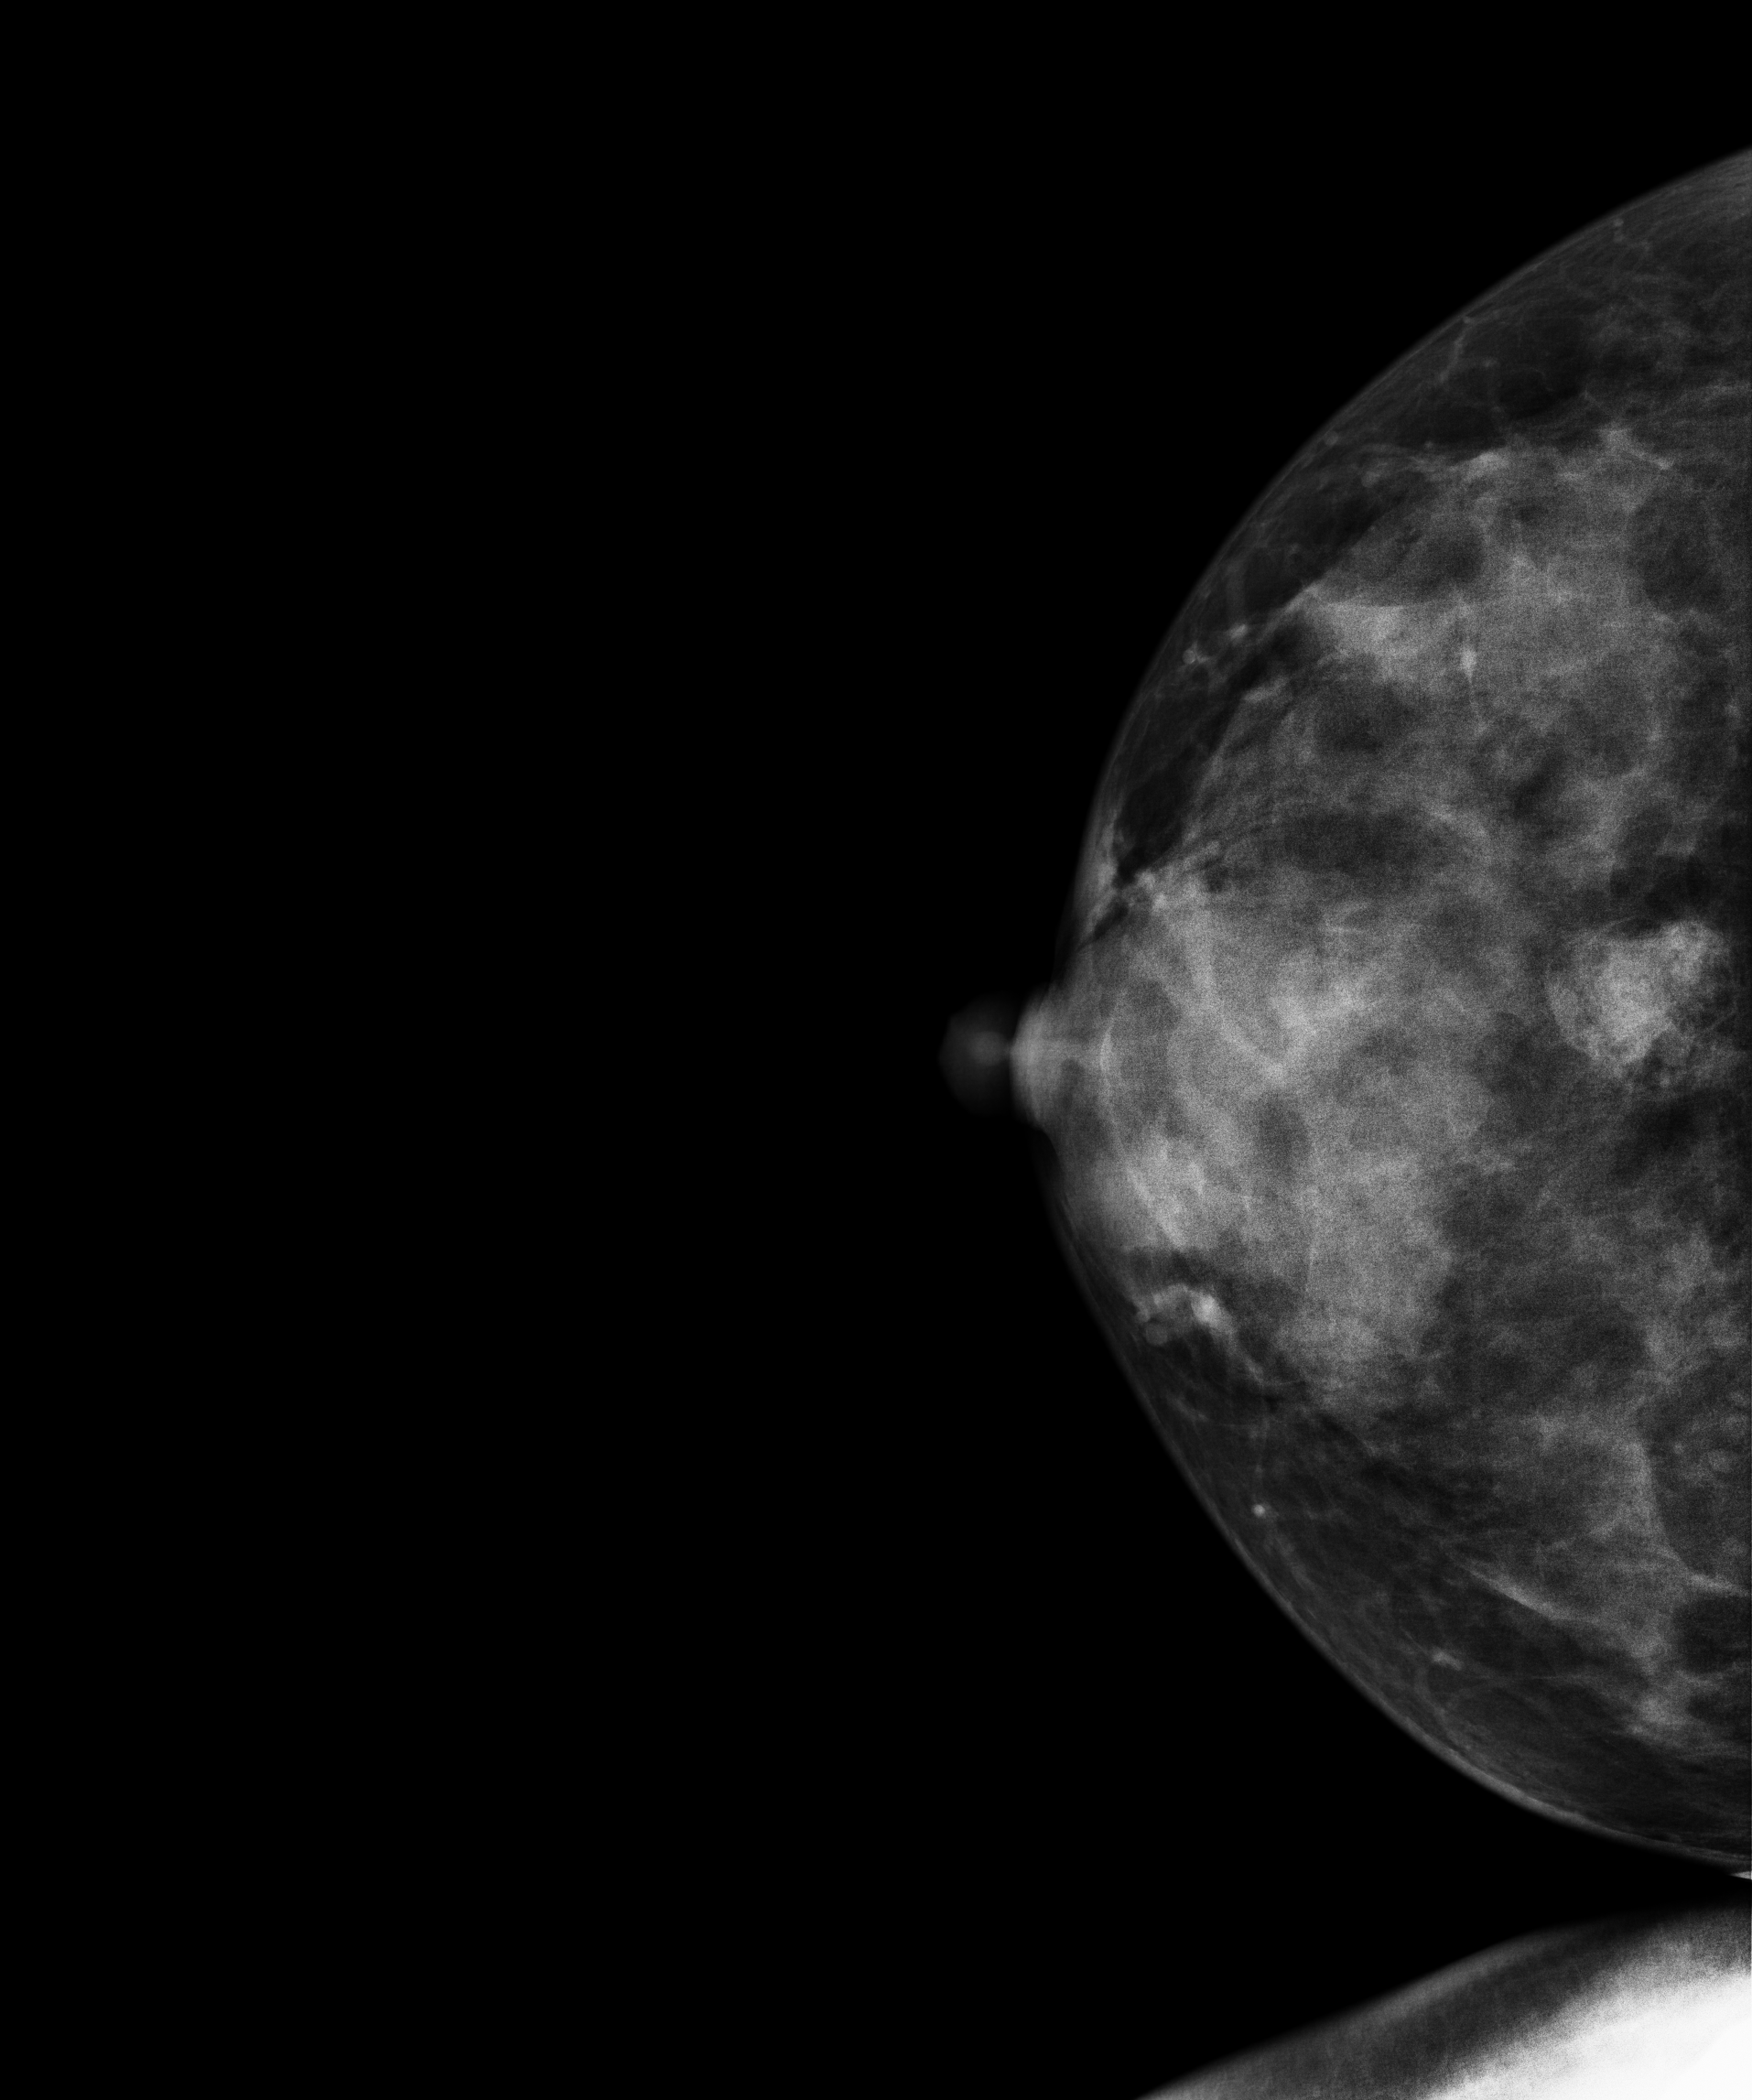
Right-breast mammogram, CC. 29 y/o patient.
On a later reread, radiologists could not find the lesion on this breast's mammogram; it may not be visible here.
This breast has a mass, biopsy-confirmed benign.